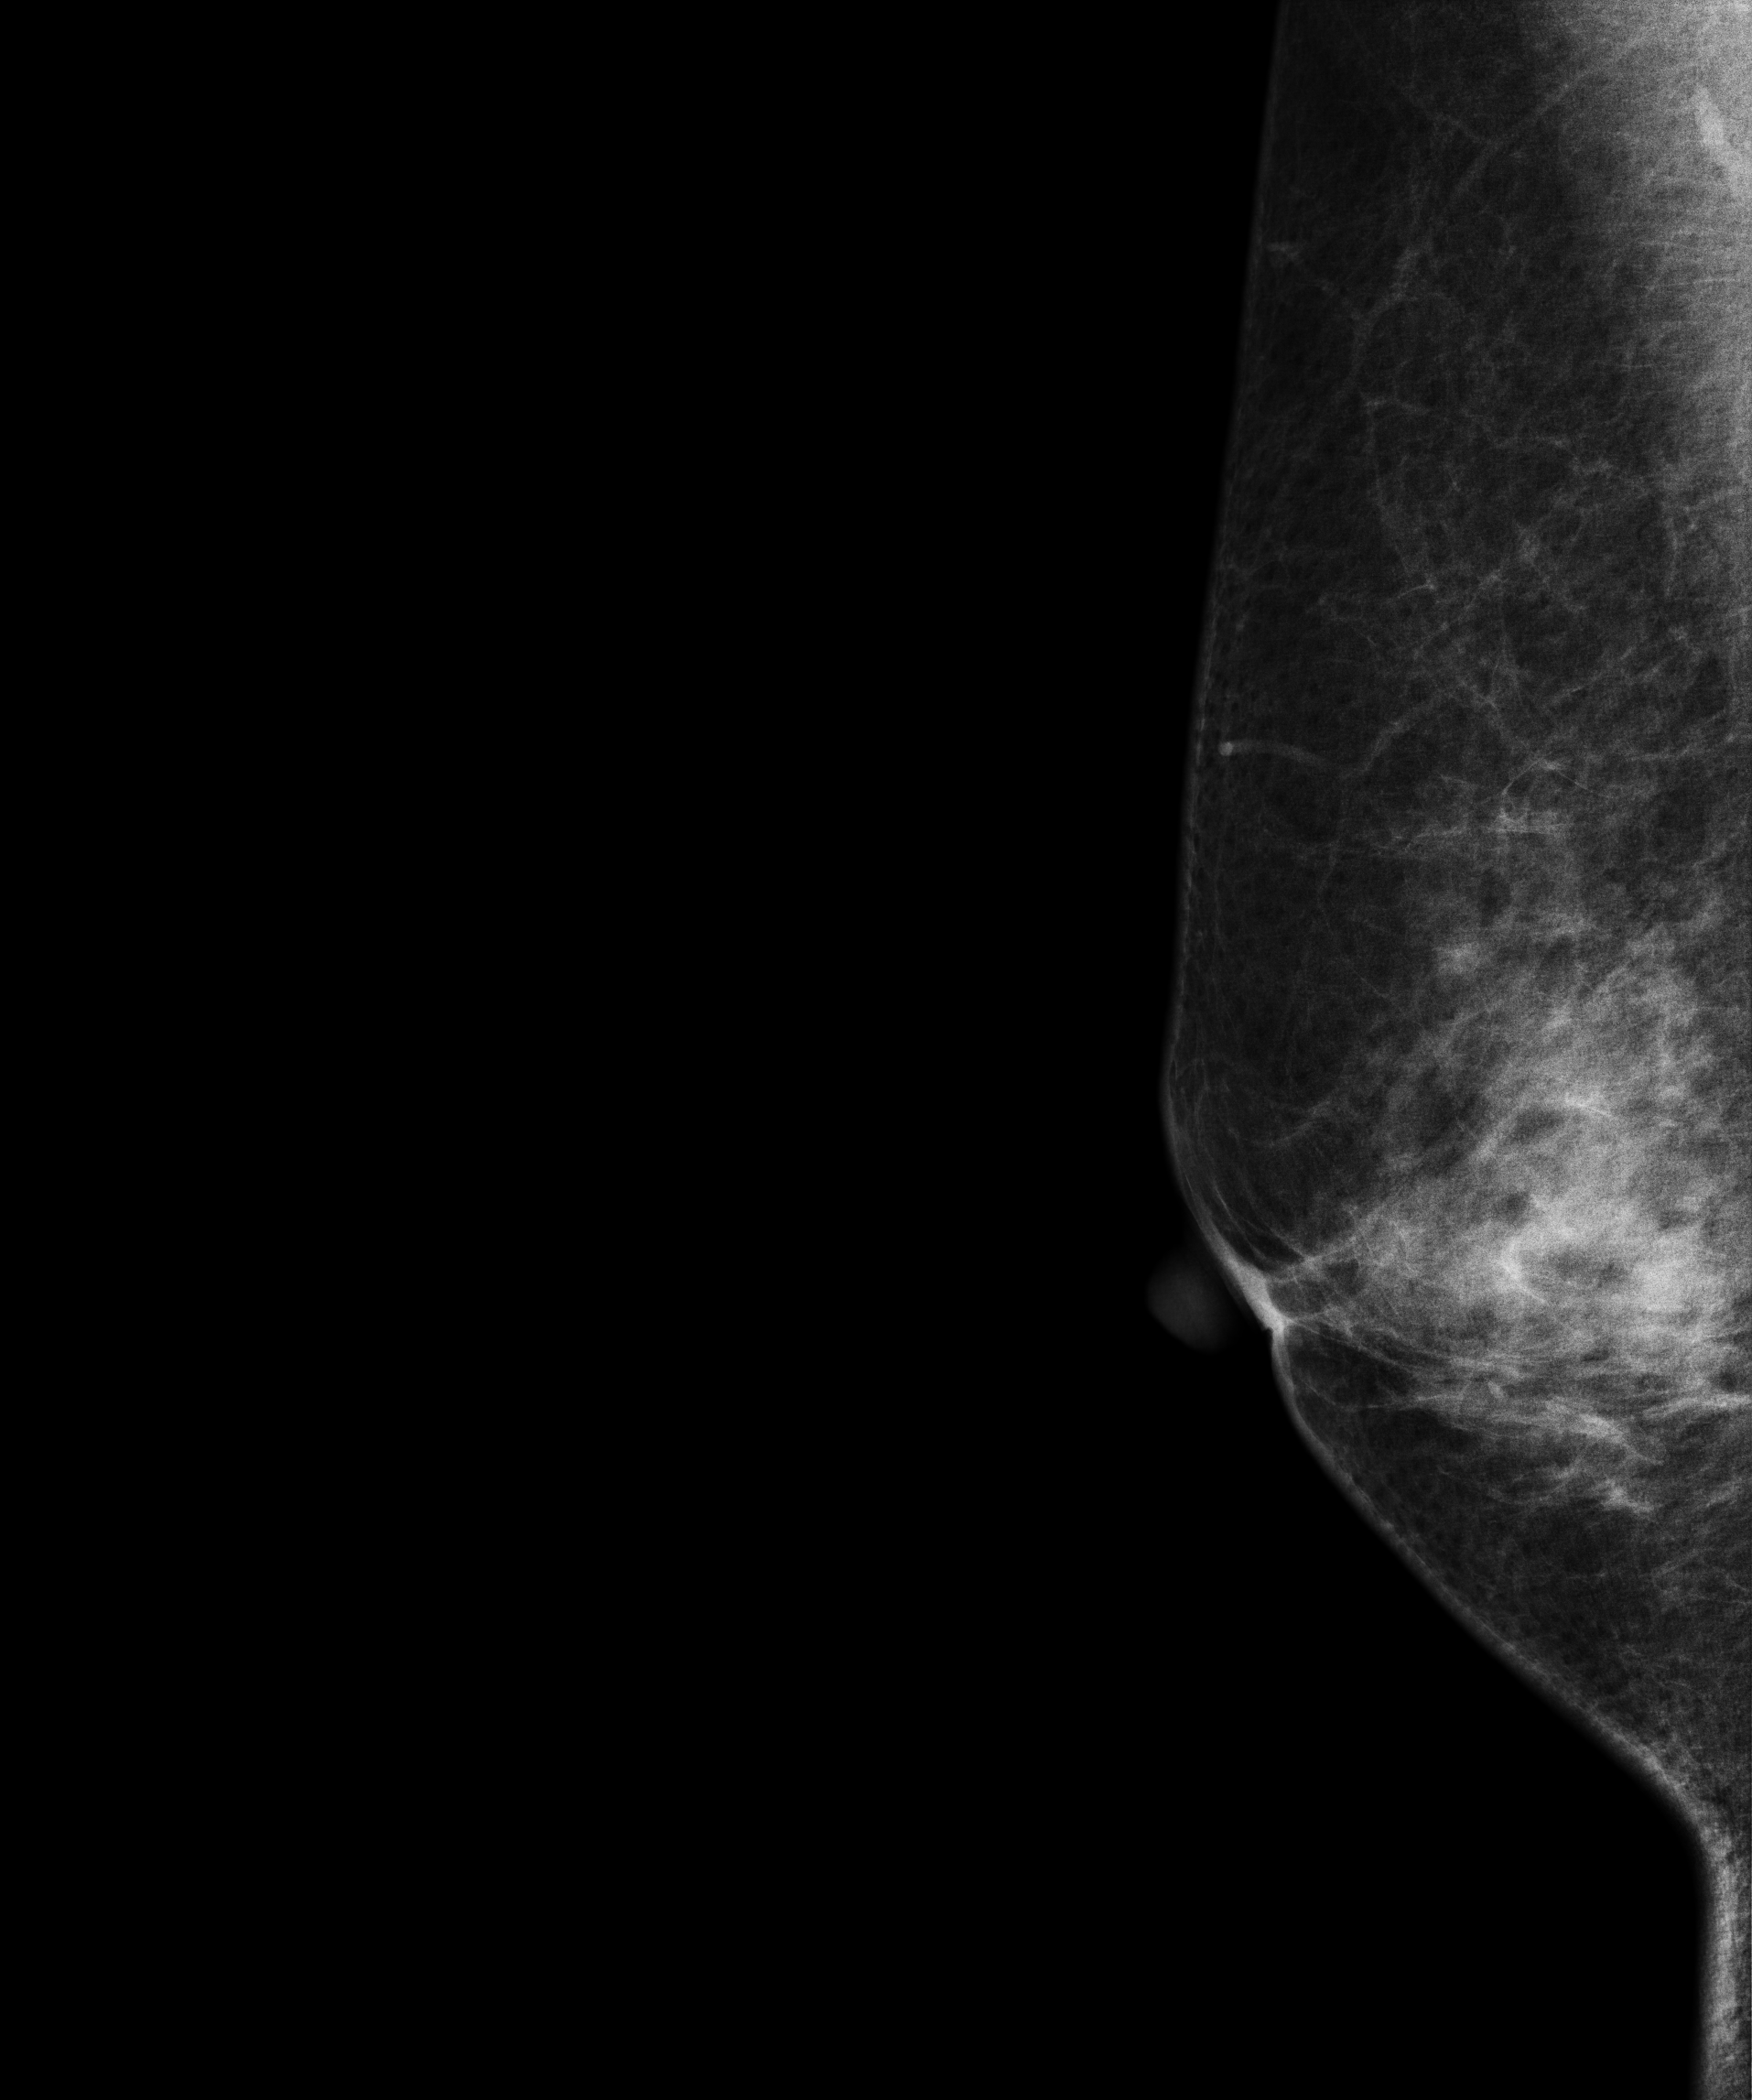
Mammogram, right breast, MLO view. Patient age 51.
Contralateral breast — no documented abnormality on this side.